Left-breast mammogram, medio-lateral oblique. 56 y/o patient.
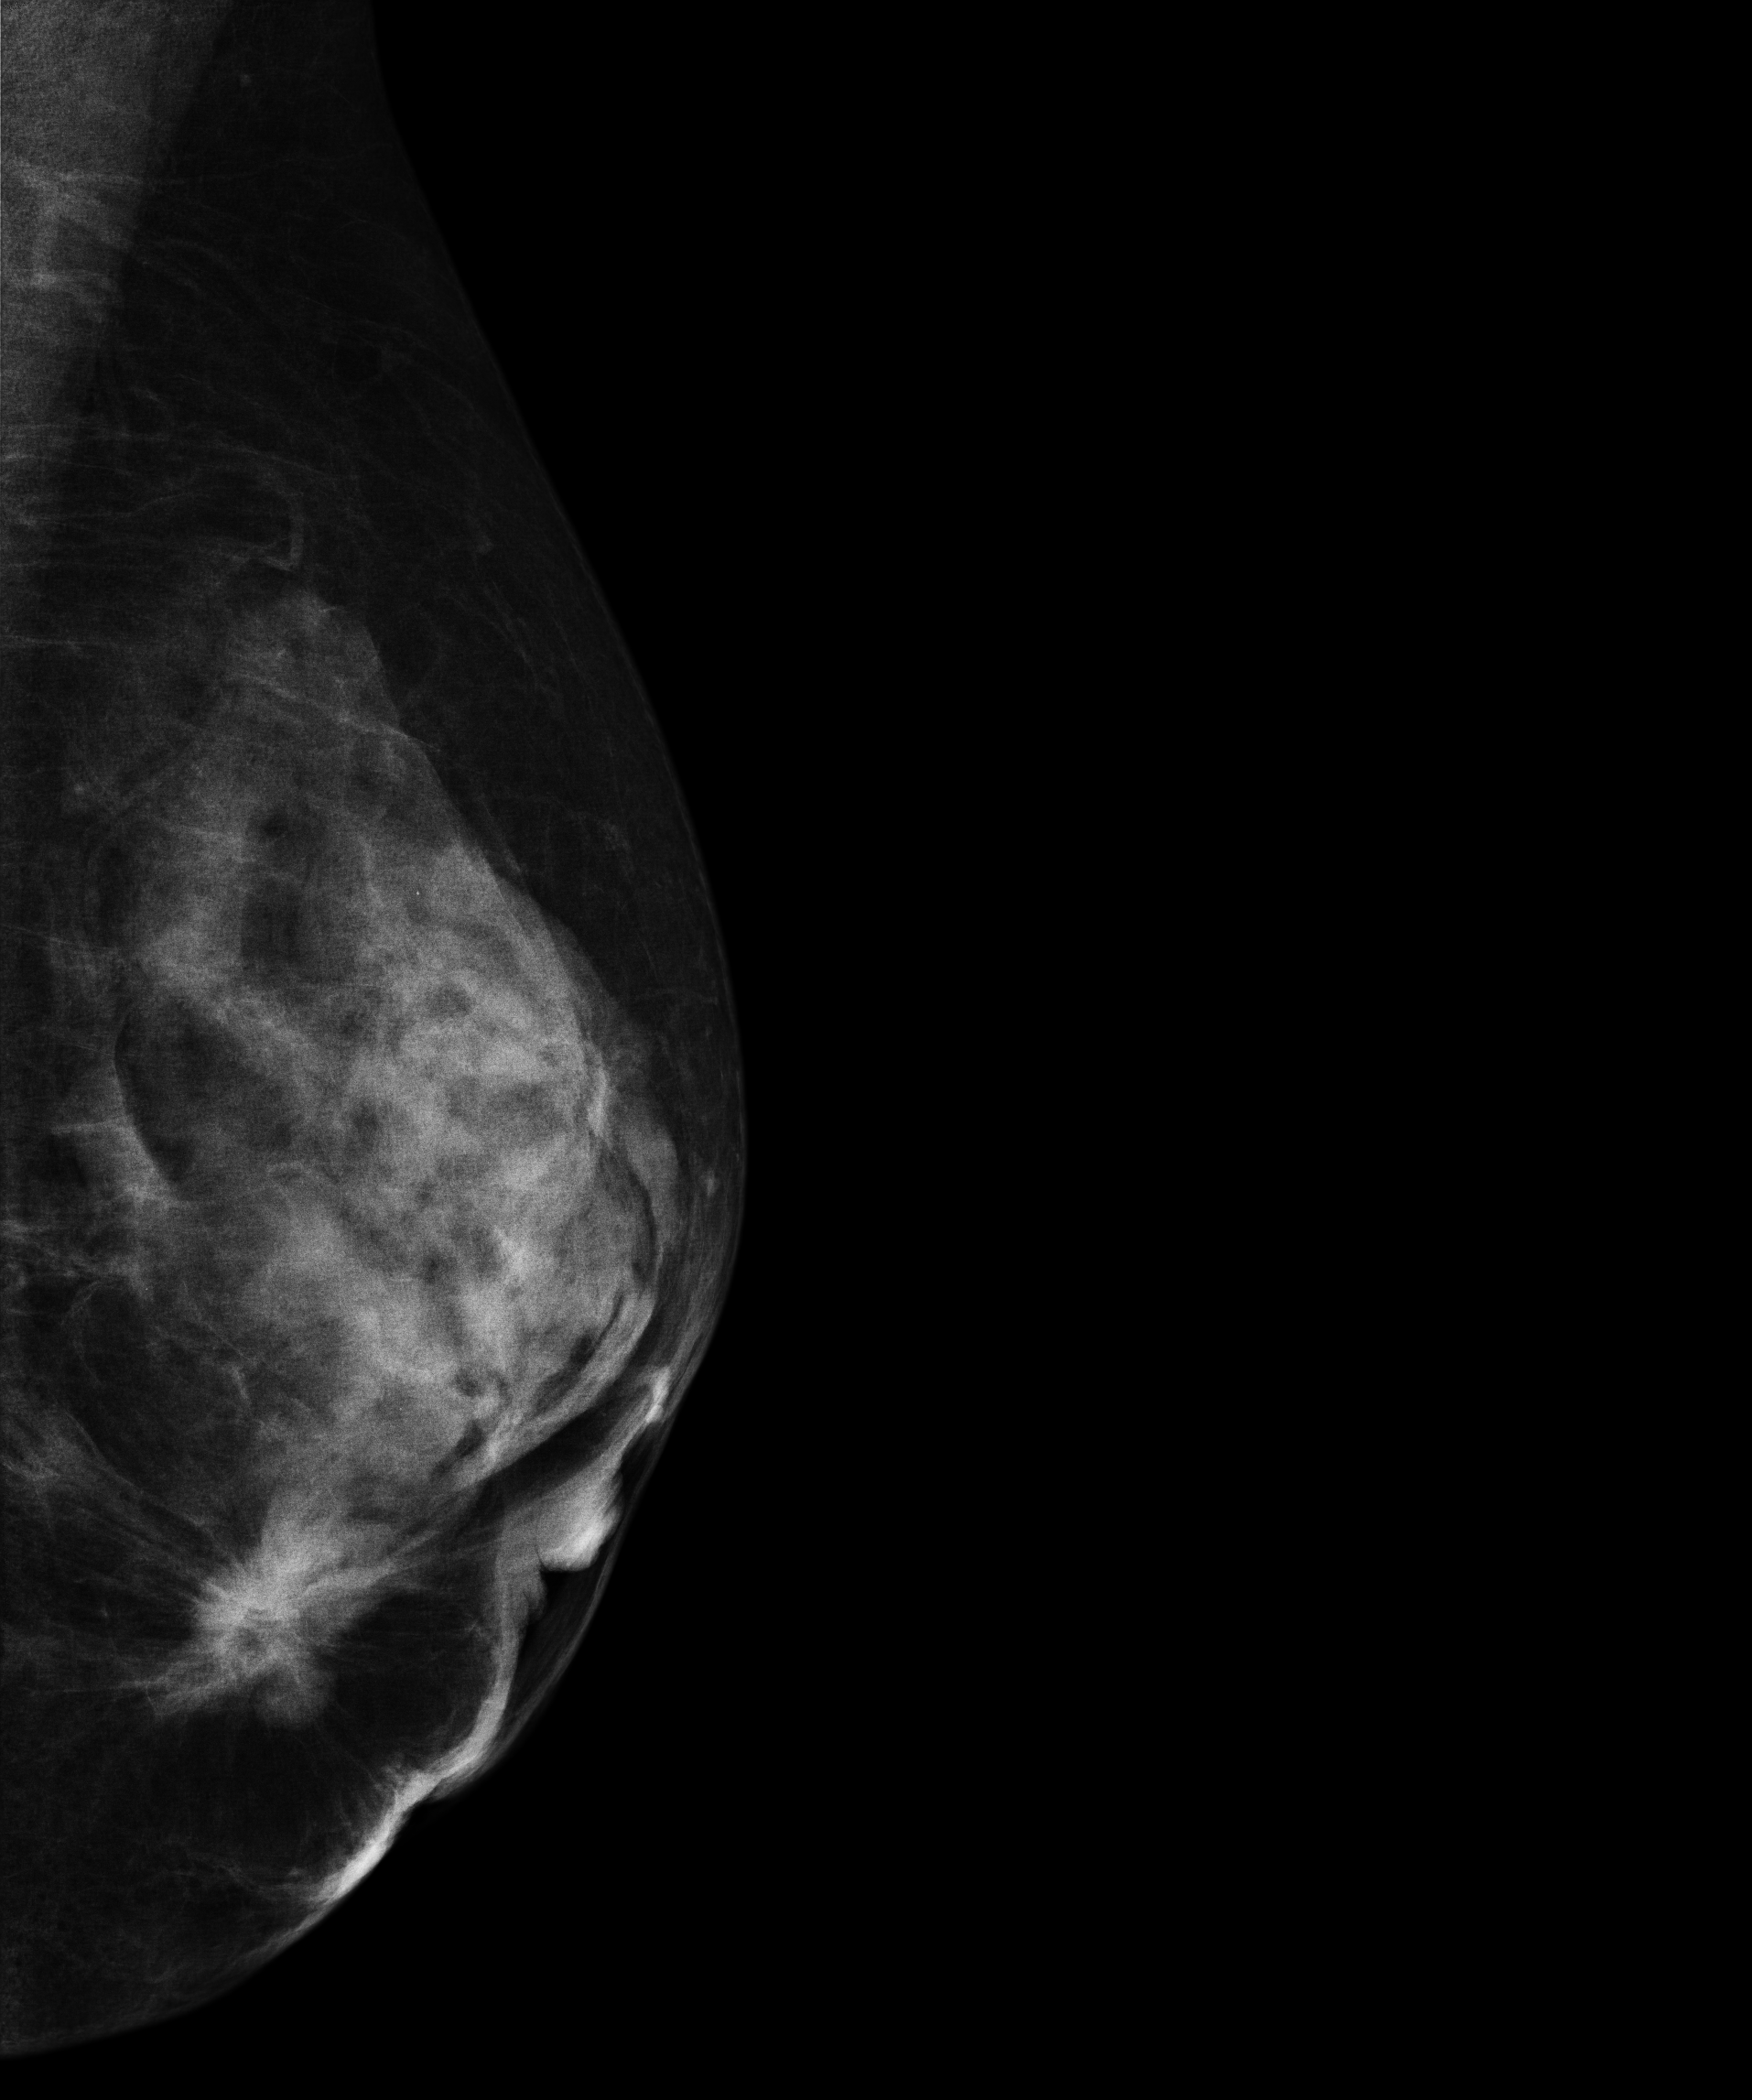
This breast has a mass, pathology-confirmed malignant. Molecular subtype: luminal B.